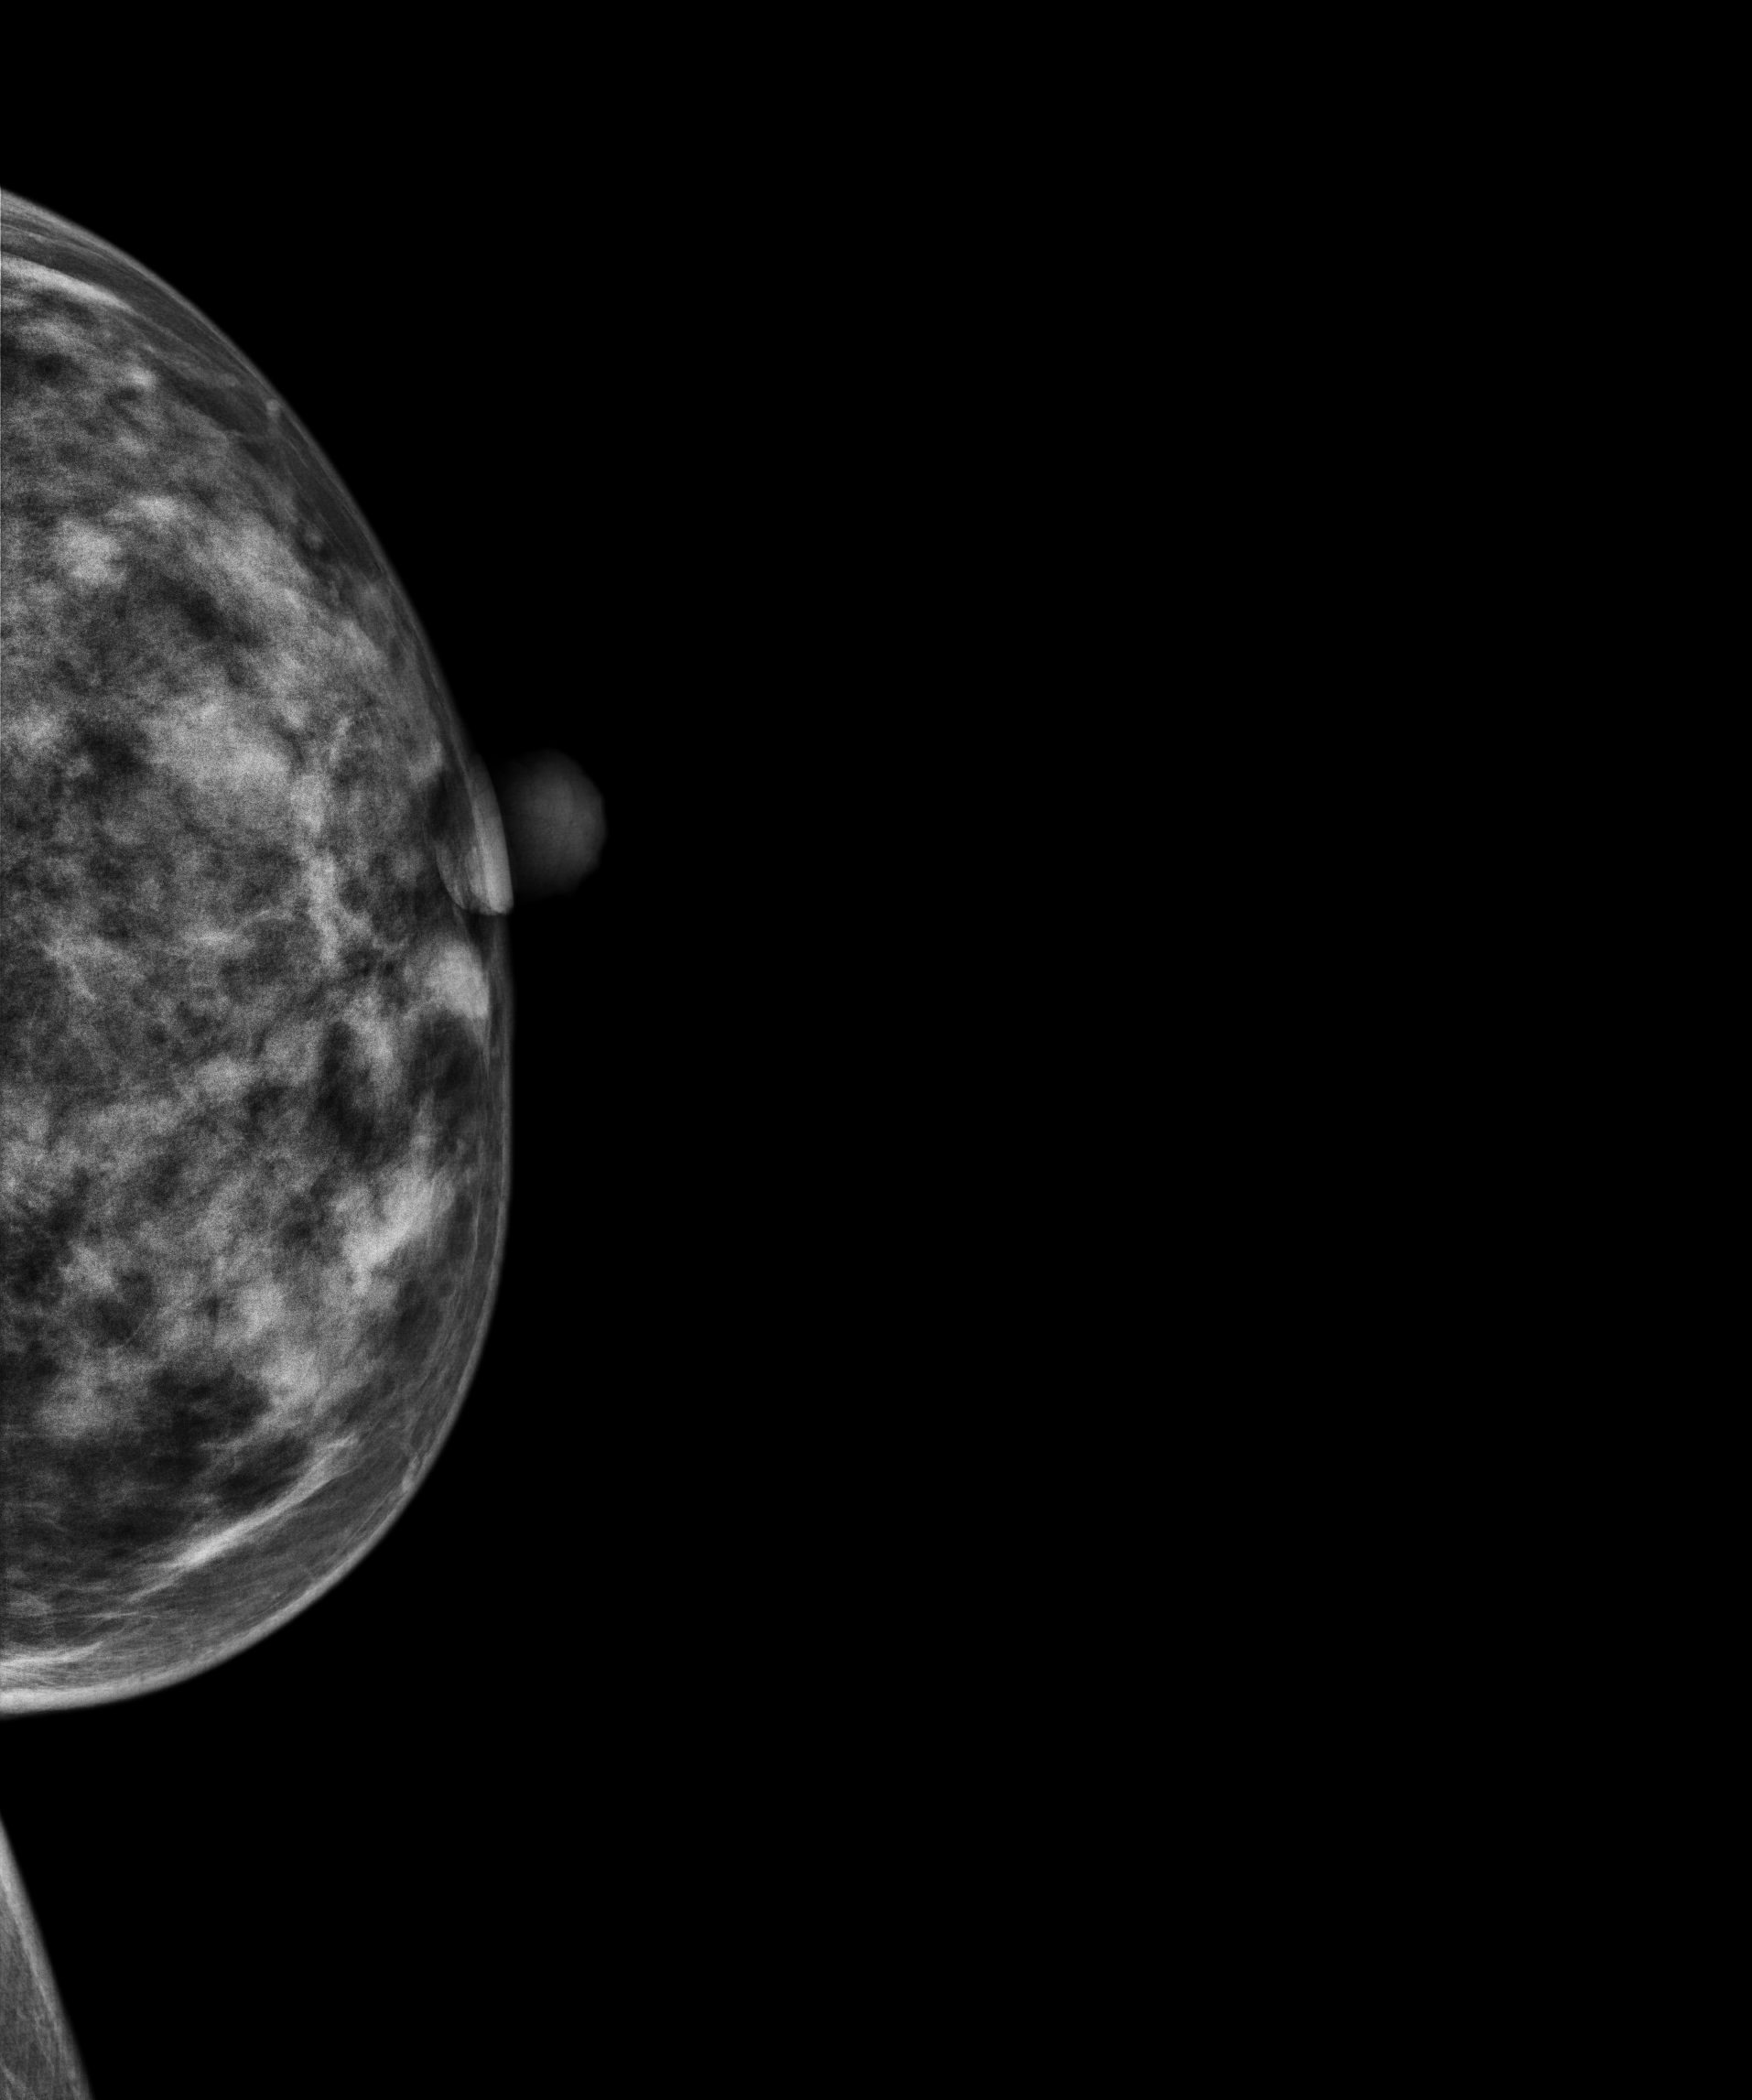
Digital mammography. Left breast, cranio-caudal projection. 45-year-old patient.
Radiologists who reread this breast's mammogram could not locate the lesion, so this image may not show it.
This breast has a mass, biopsy-confirmed malignant.